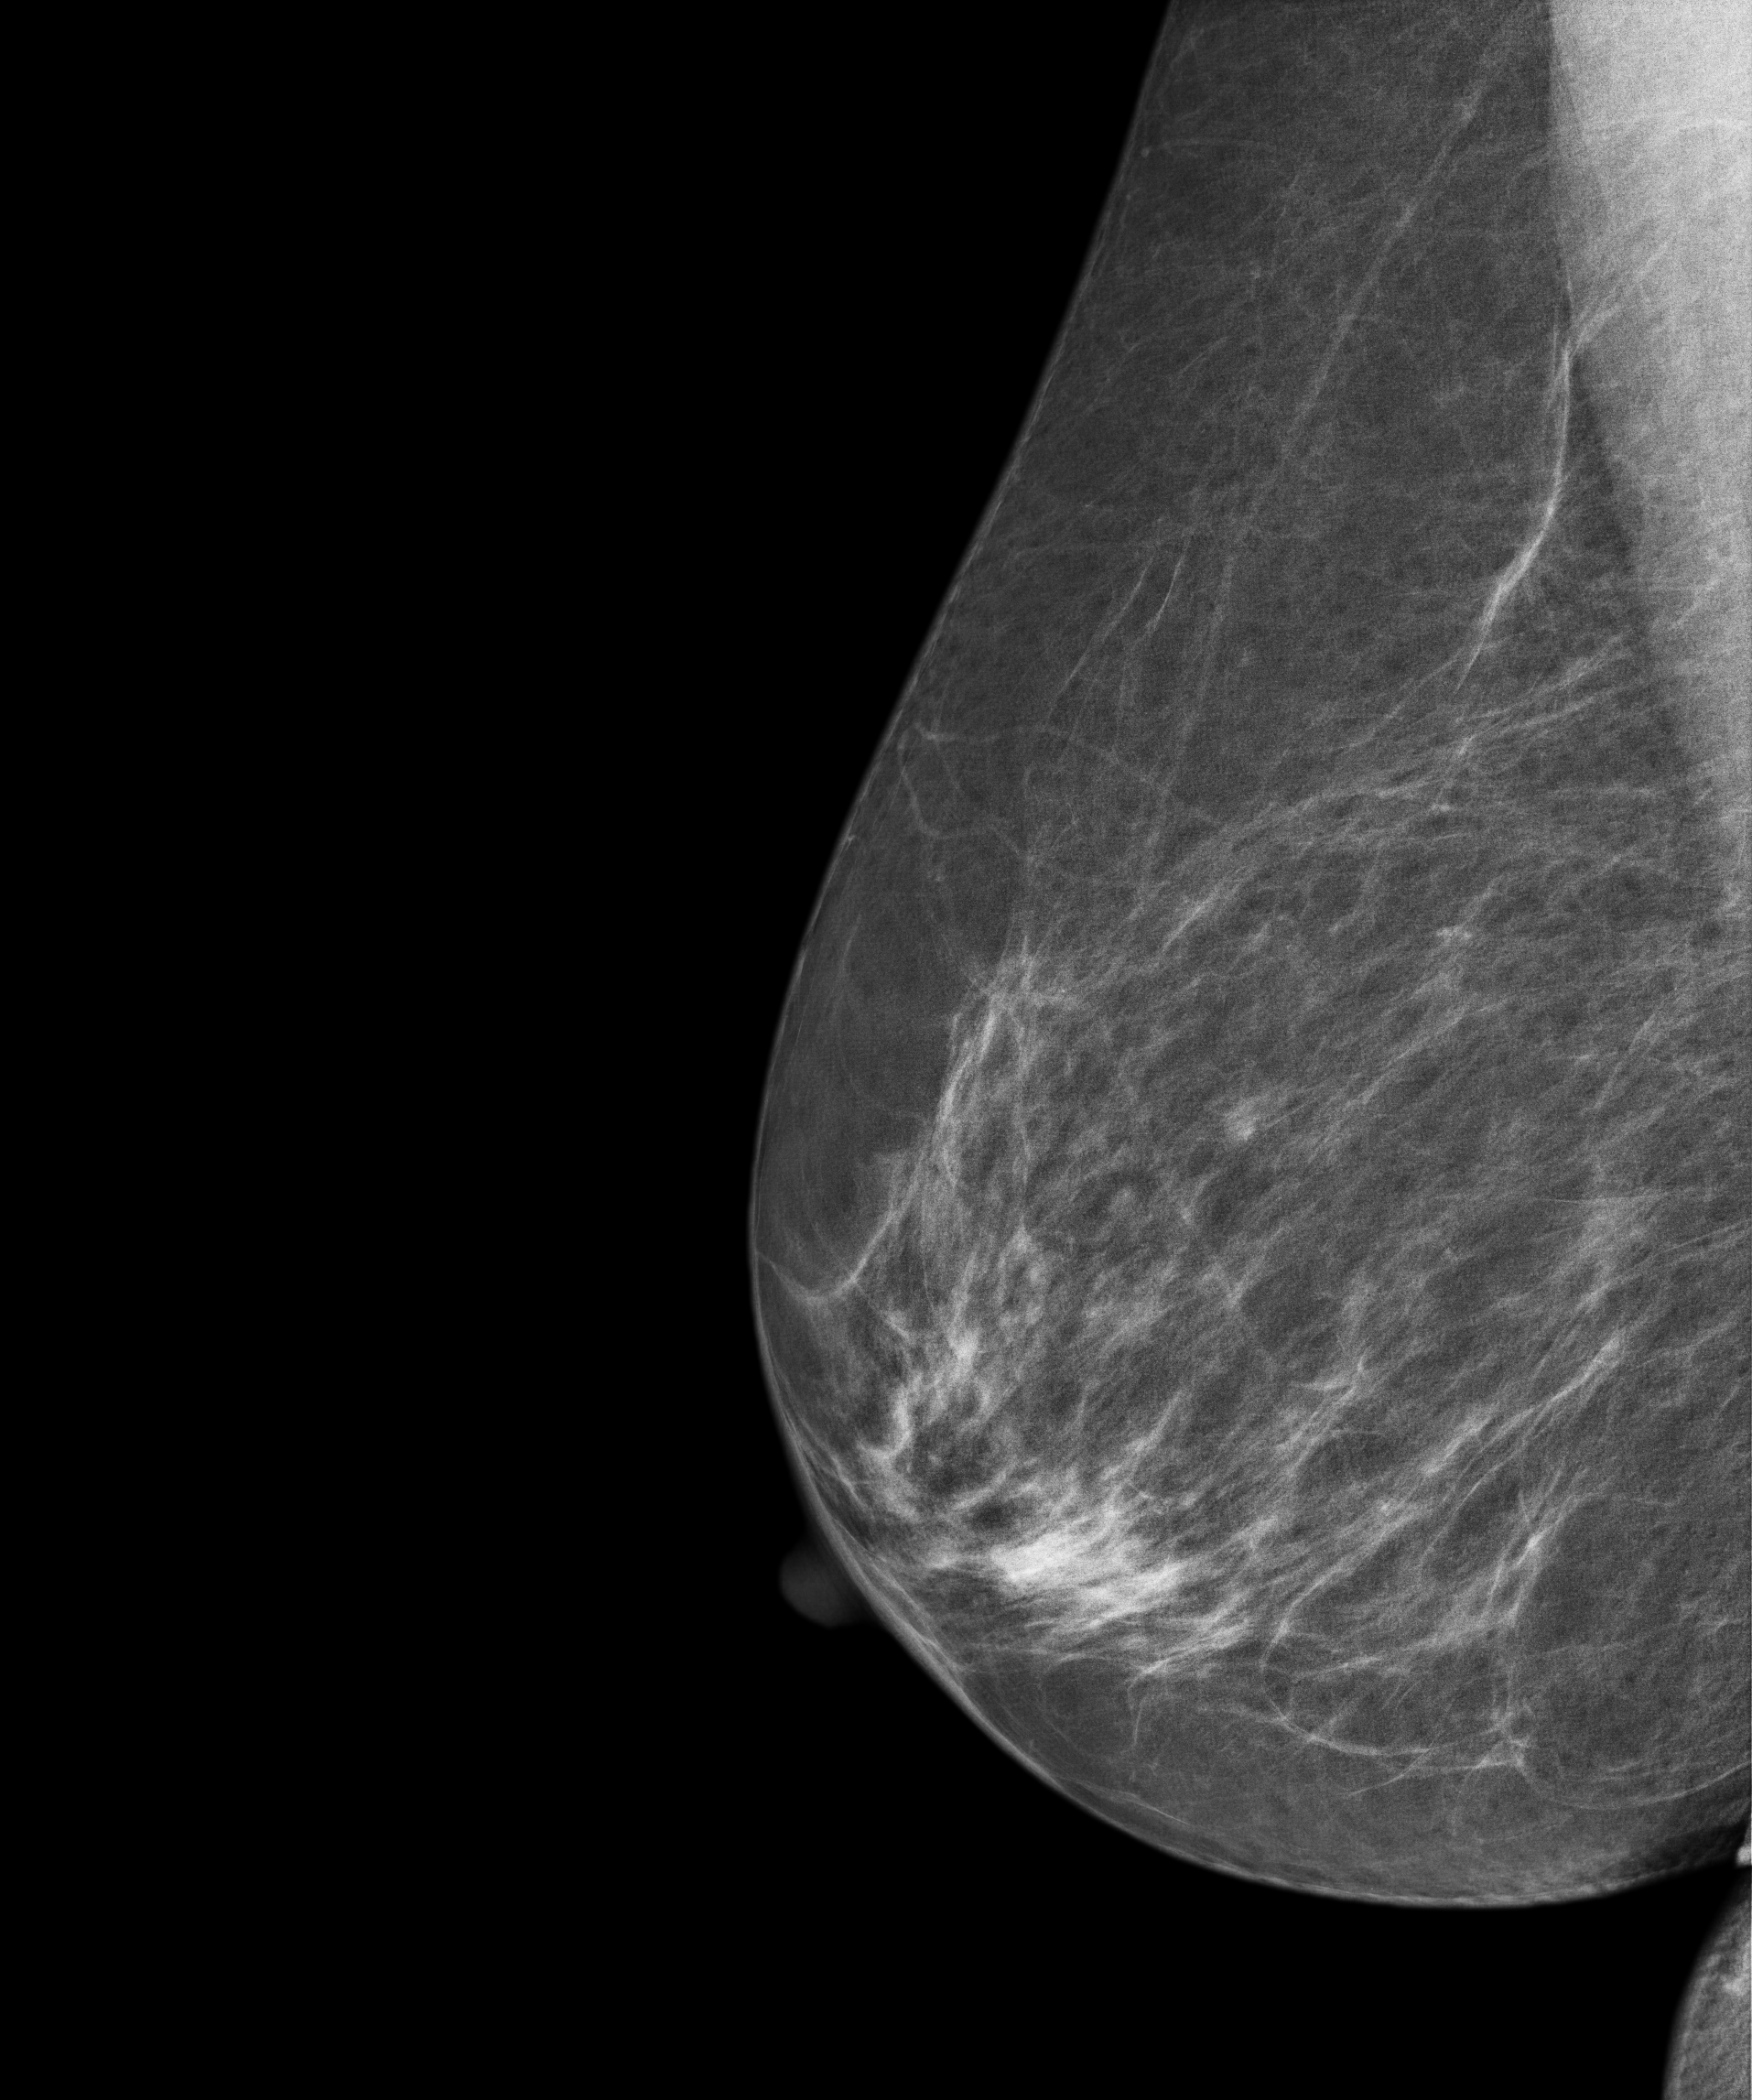
MLO mammogram of the right breast. Patient age 63.
Contralateral breast — no documented abnormality on this side.